Digital mammography. Left breast, CC projection. 62 y/o patient.
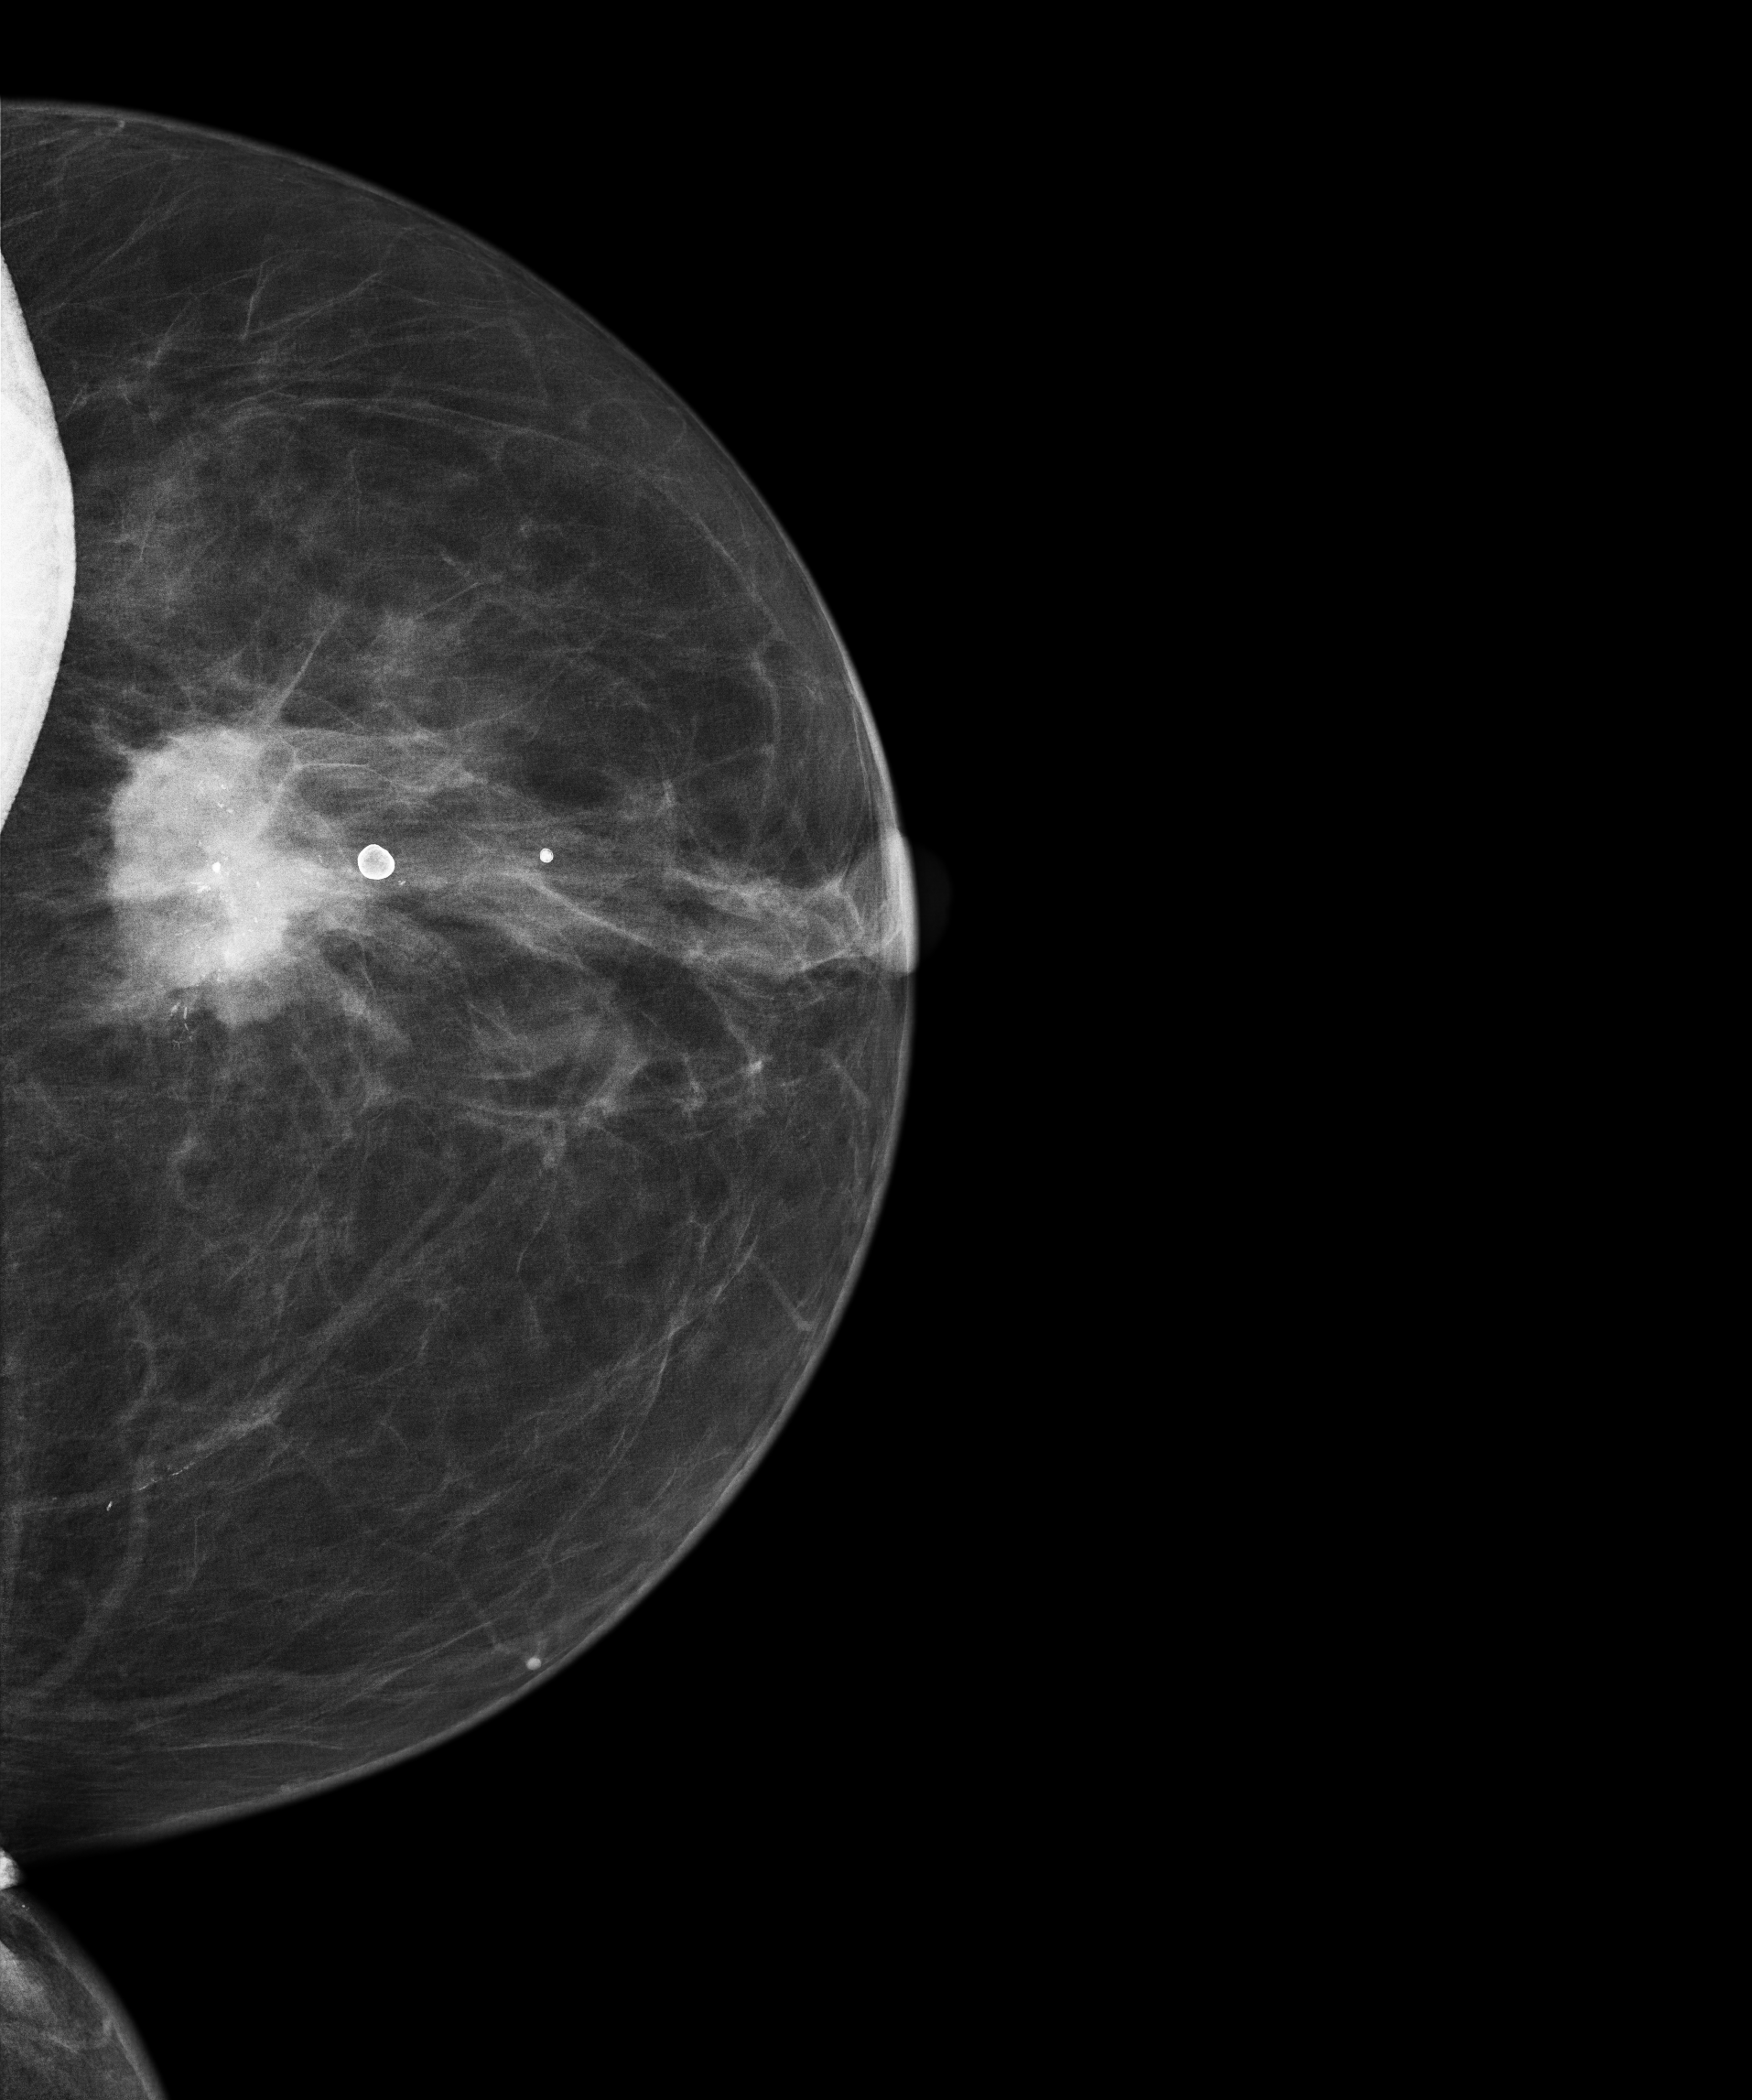
This breast has a mass and calcifications, histologically confirmed malignant.